Mammogram, left breast, MLO view. 58 y/o patient.
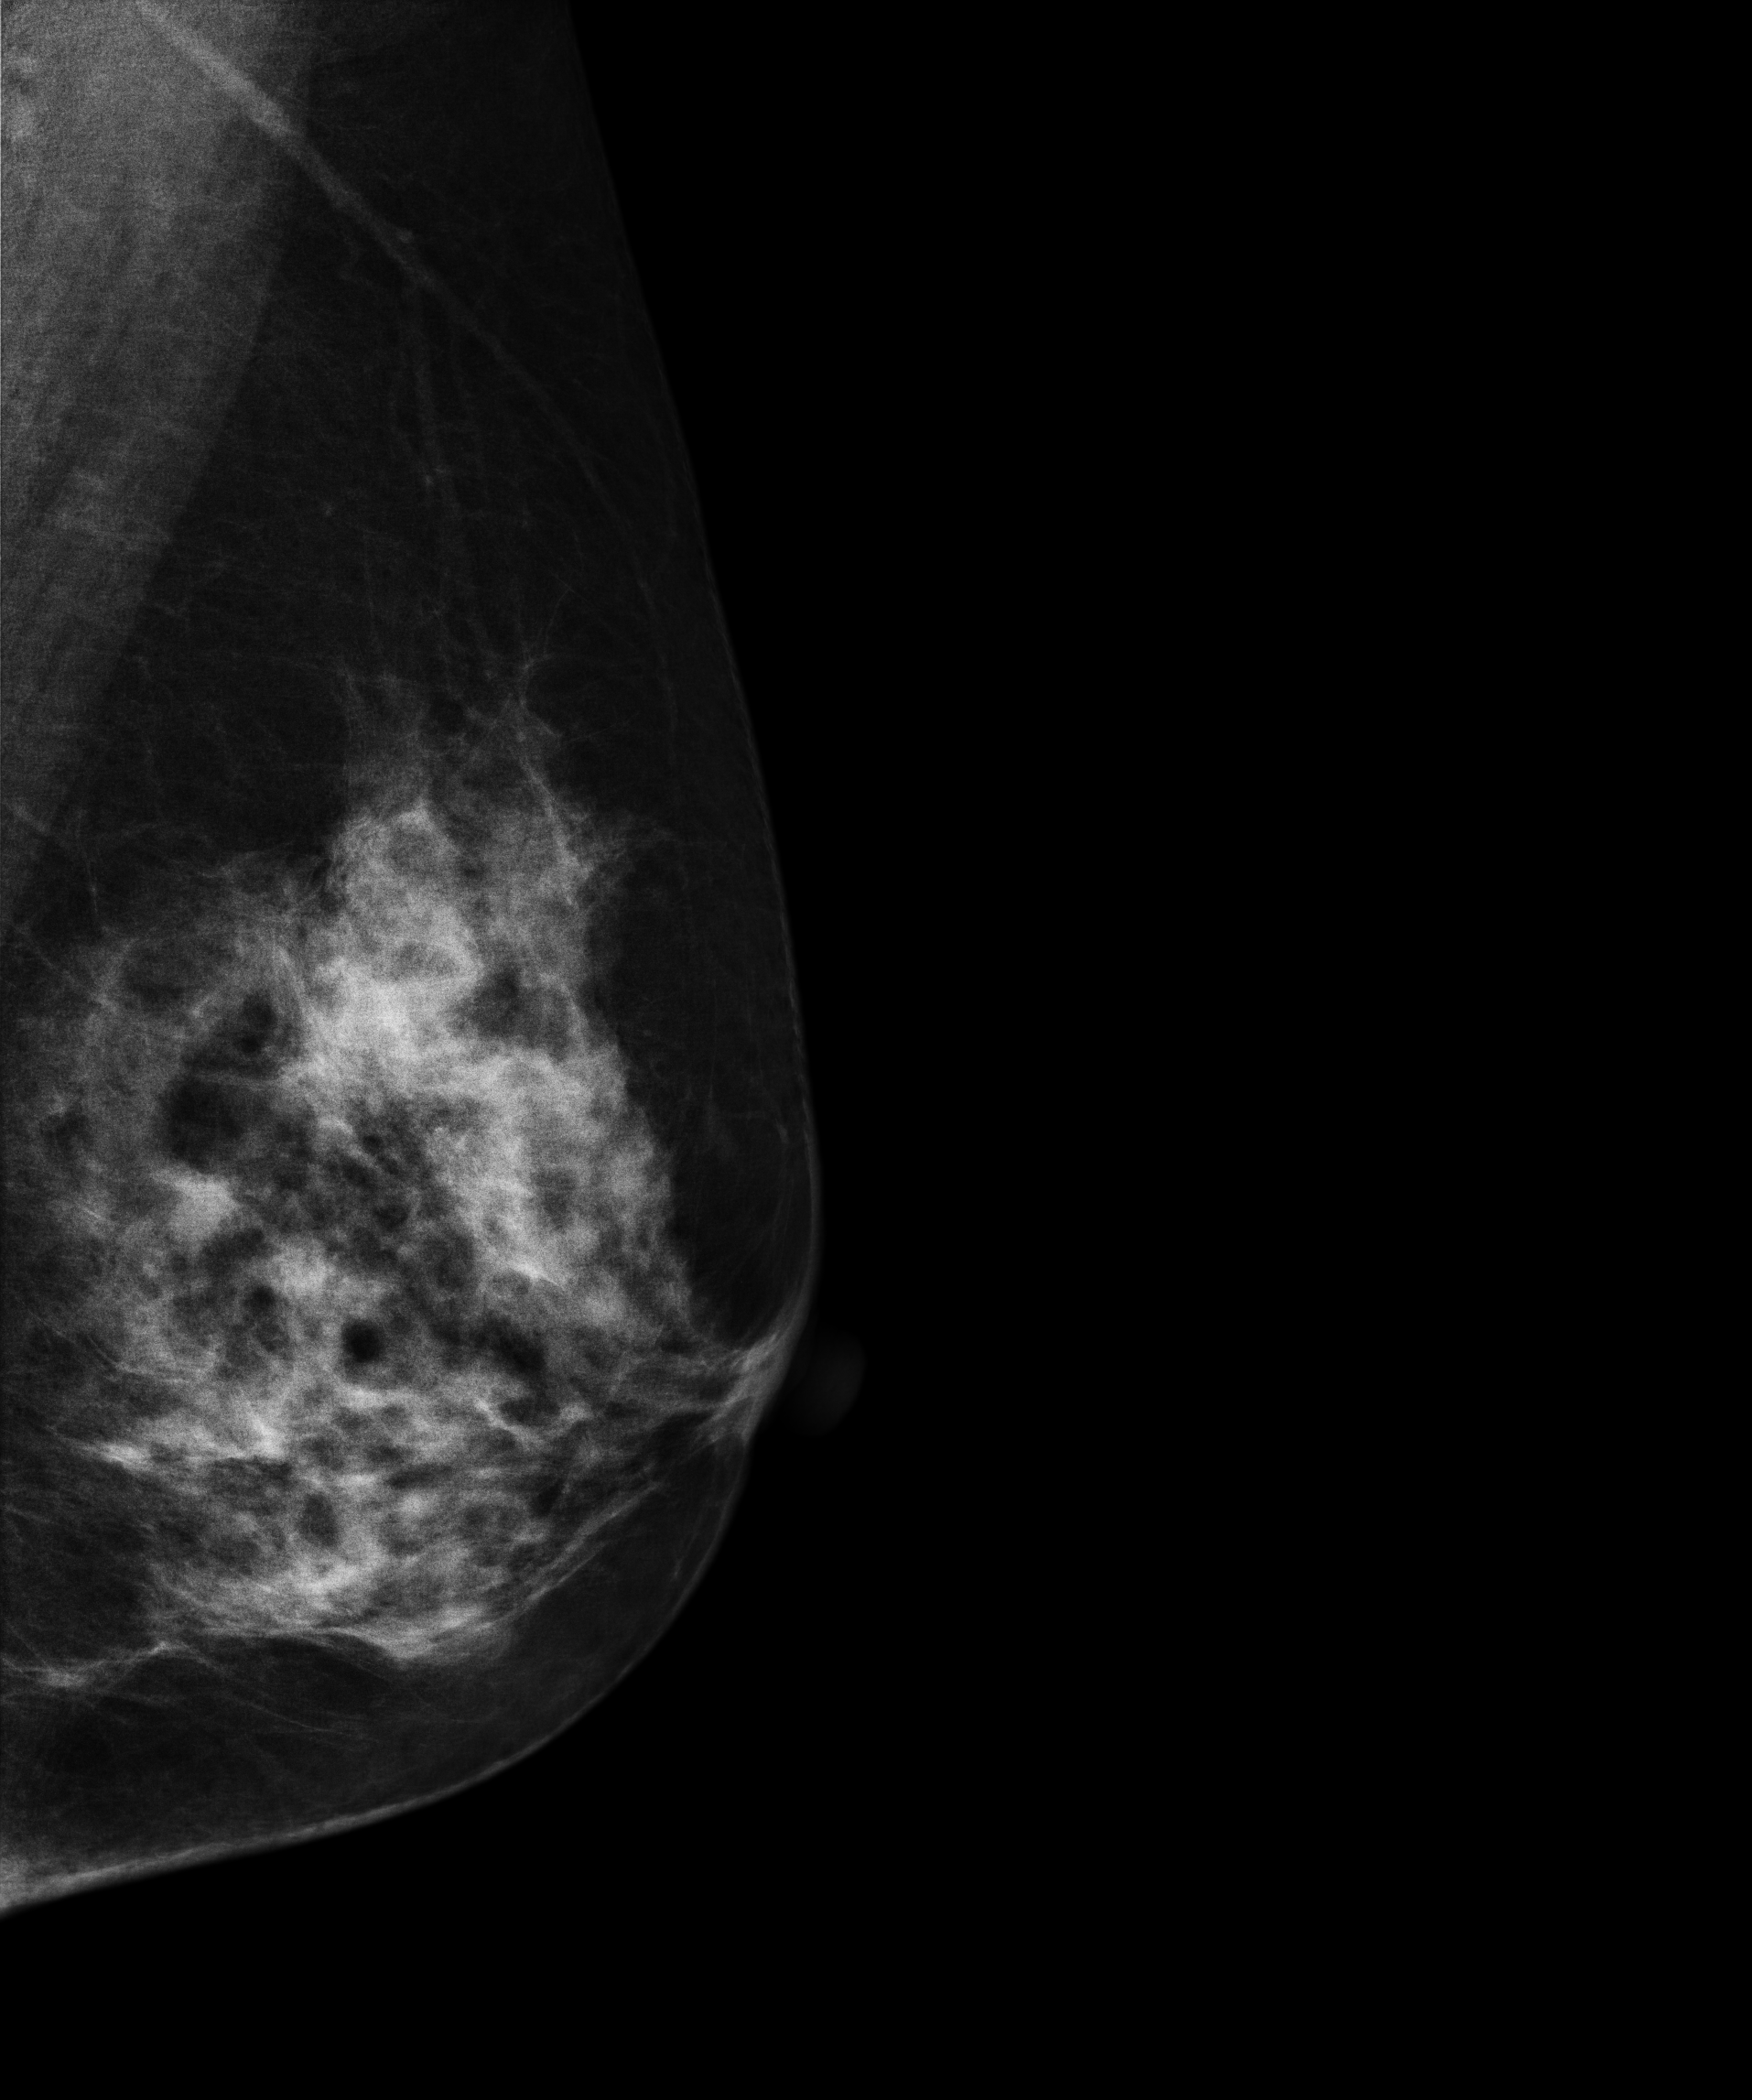
Contralateral breast — no documented abnormality on this side.